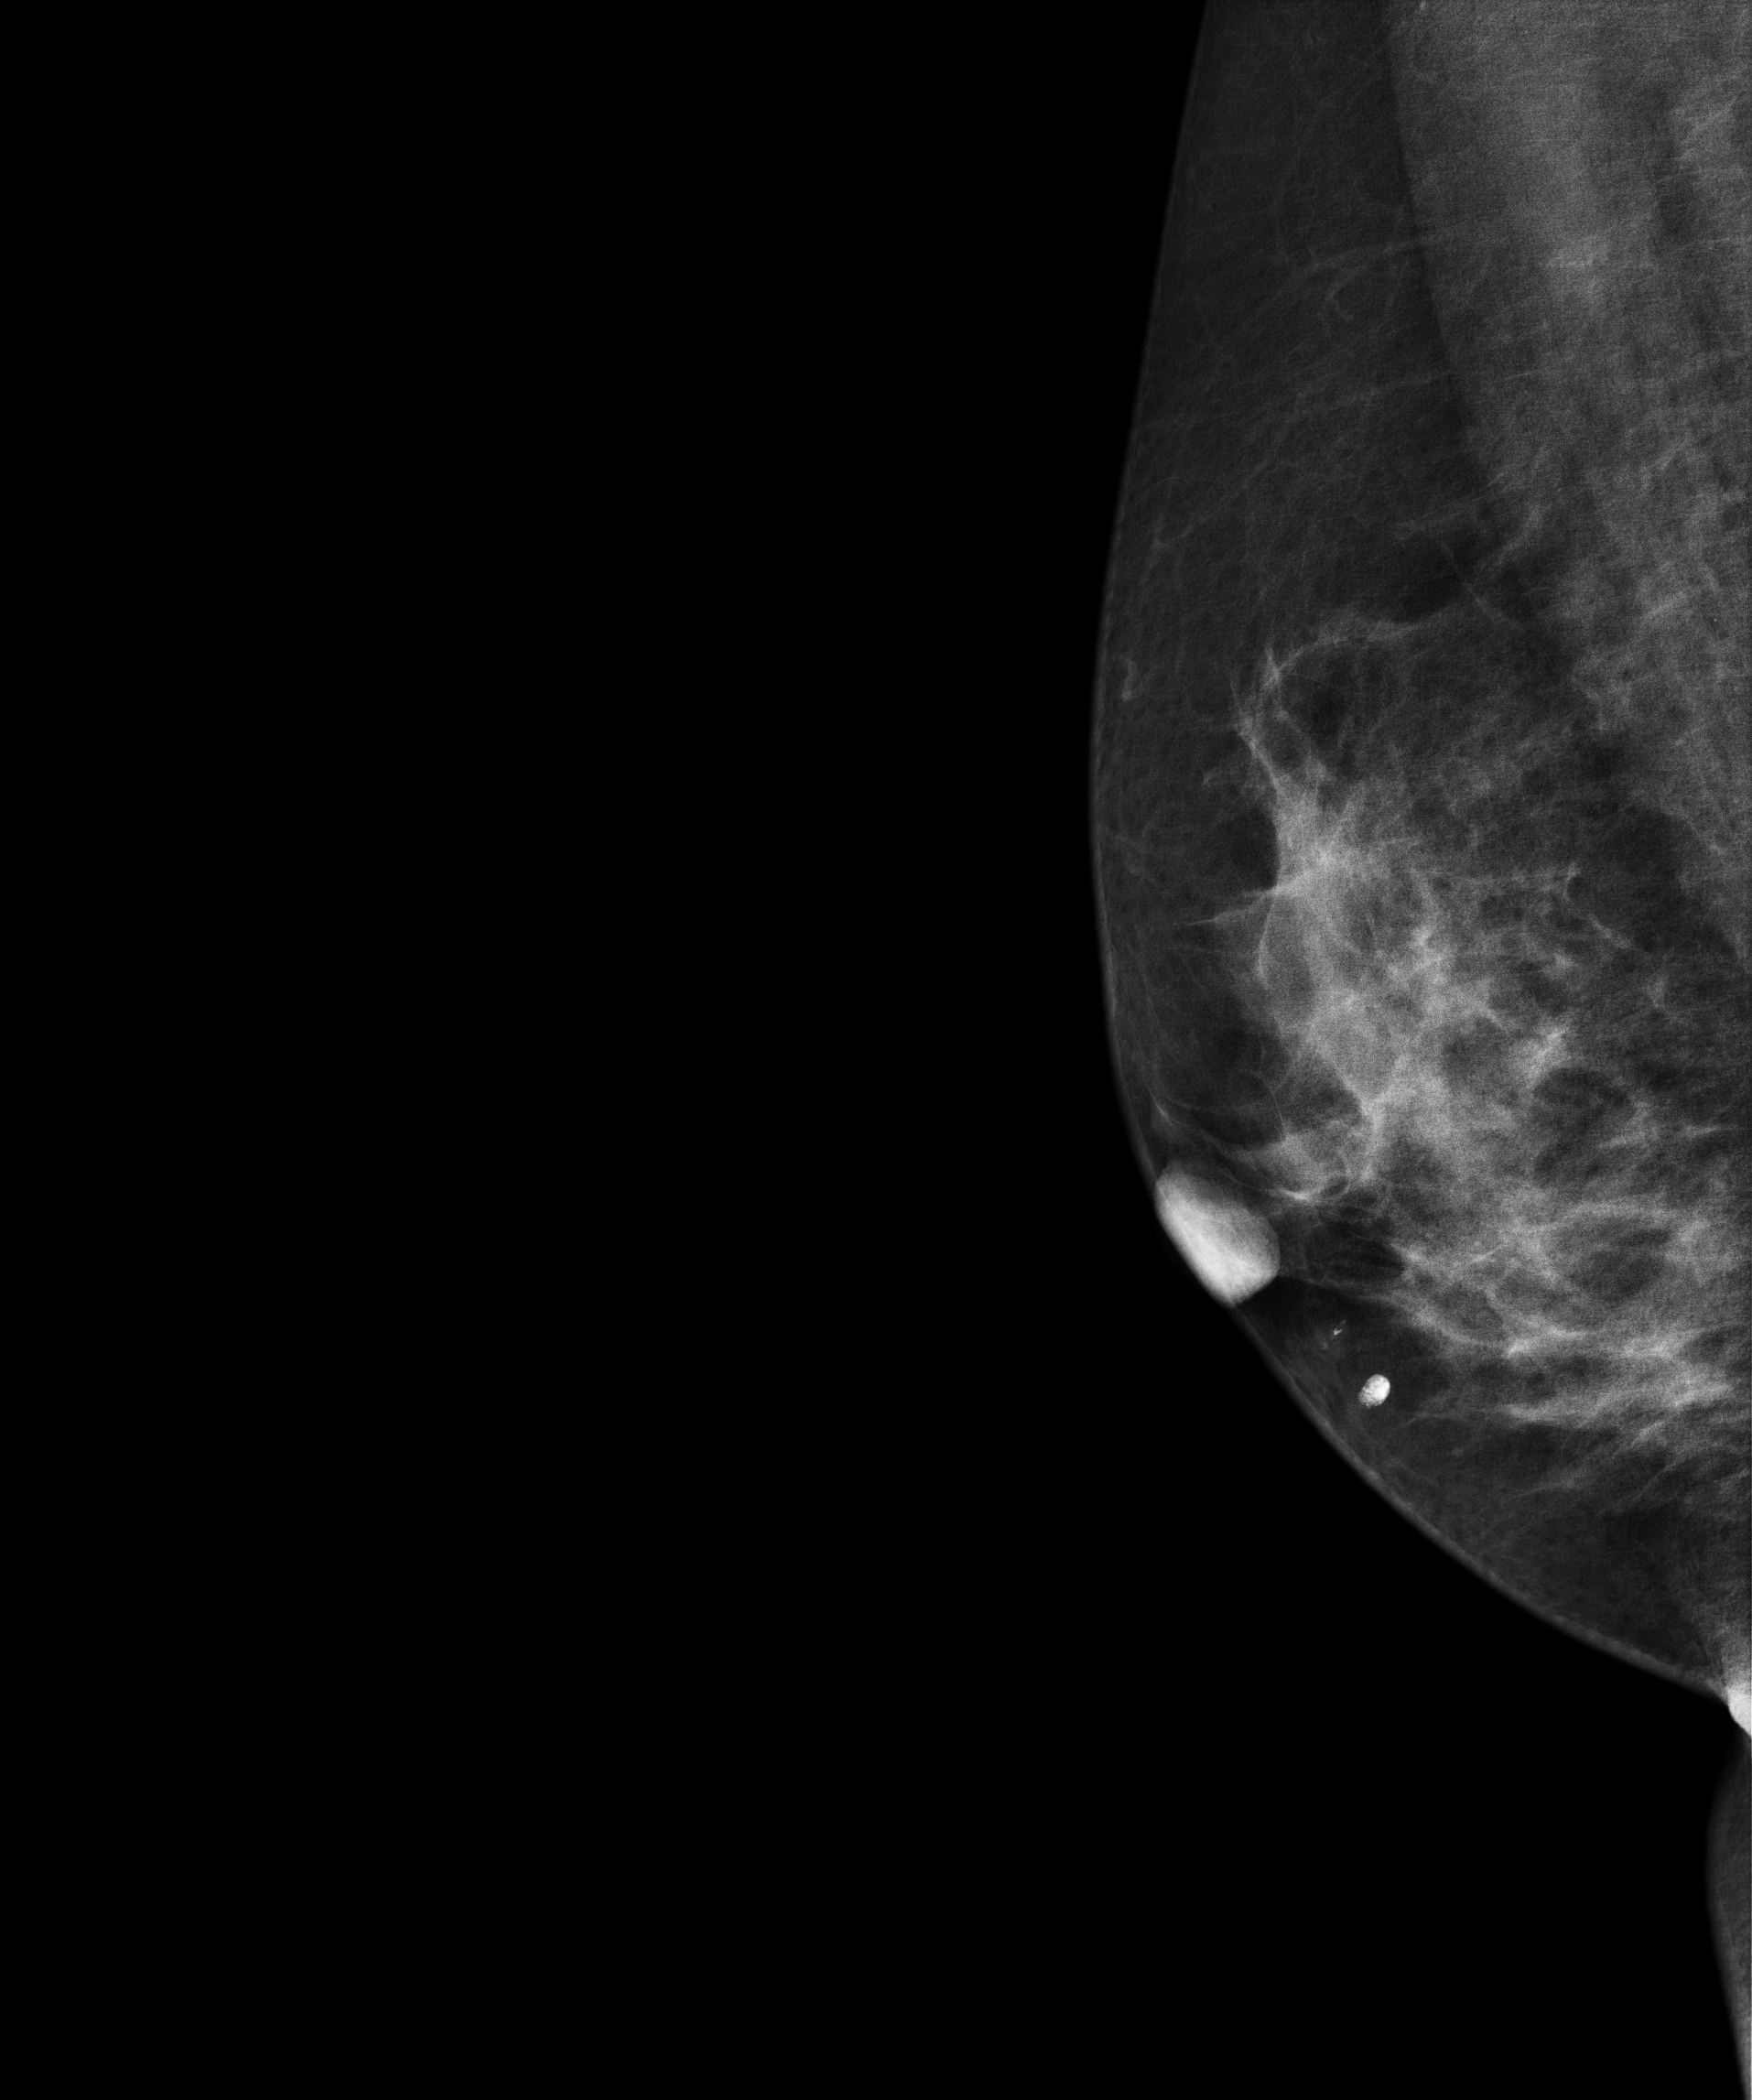
Medio-lateral oblique mammogram of the right breast. 35 y/o patient.
Contralateral breast — no documented abnormality on this side.